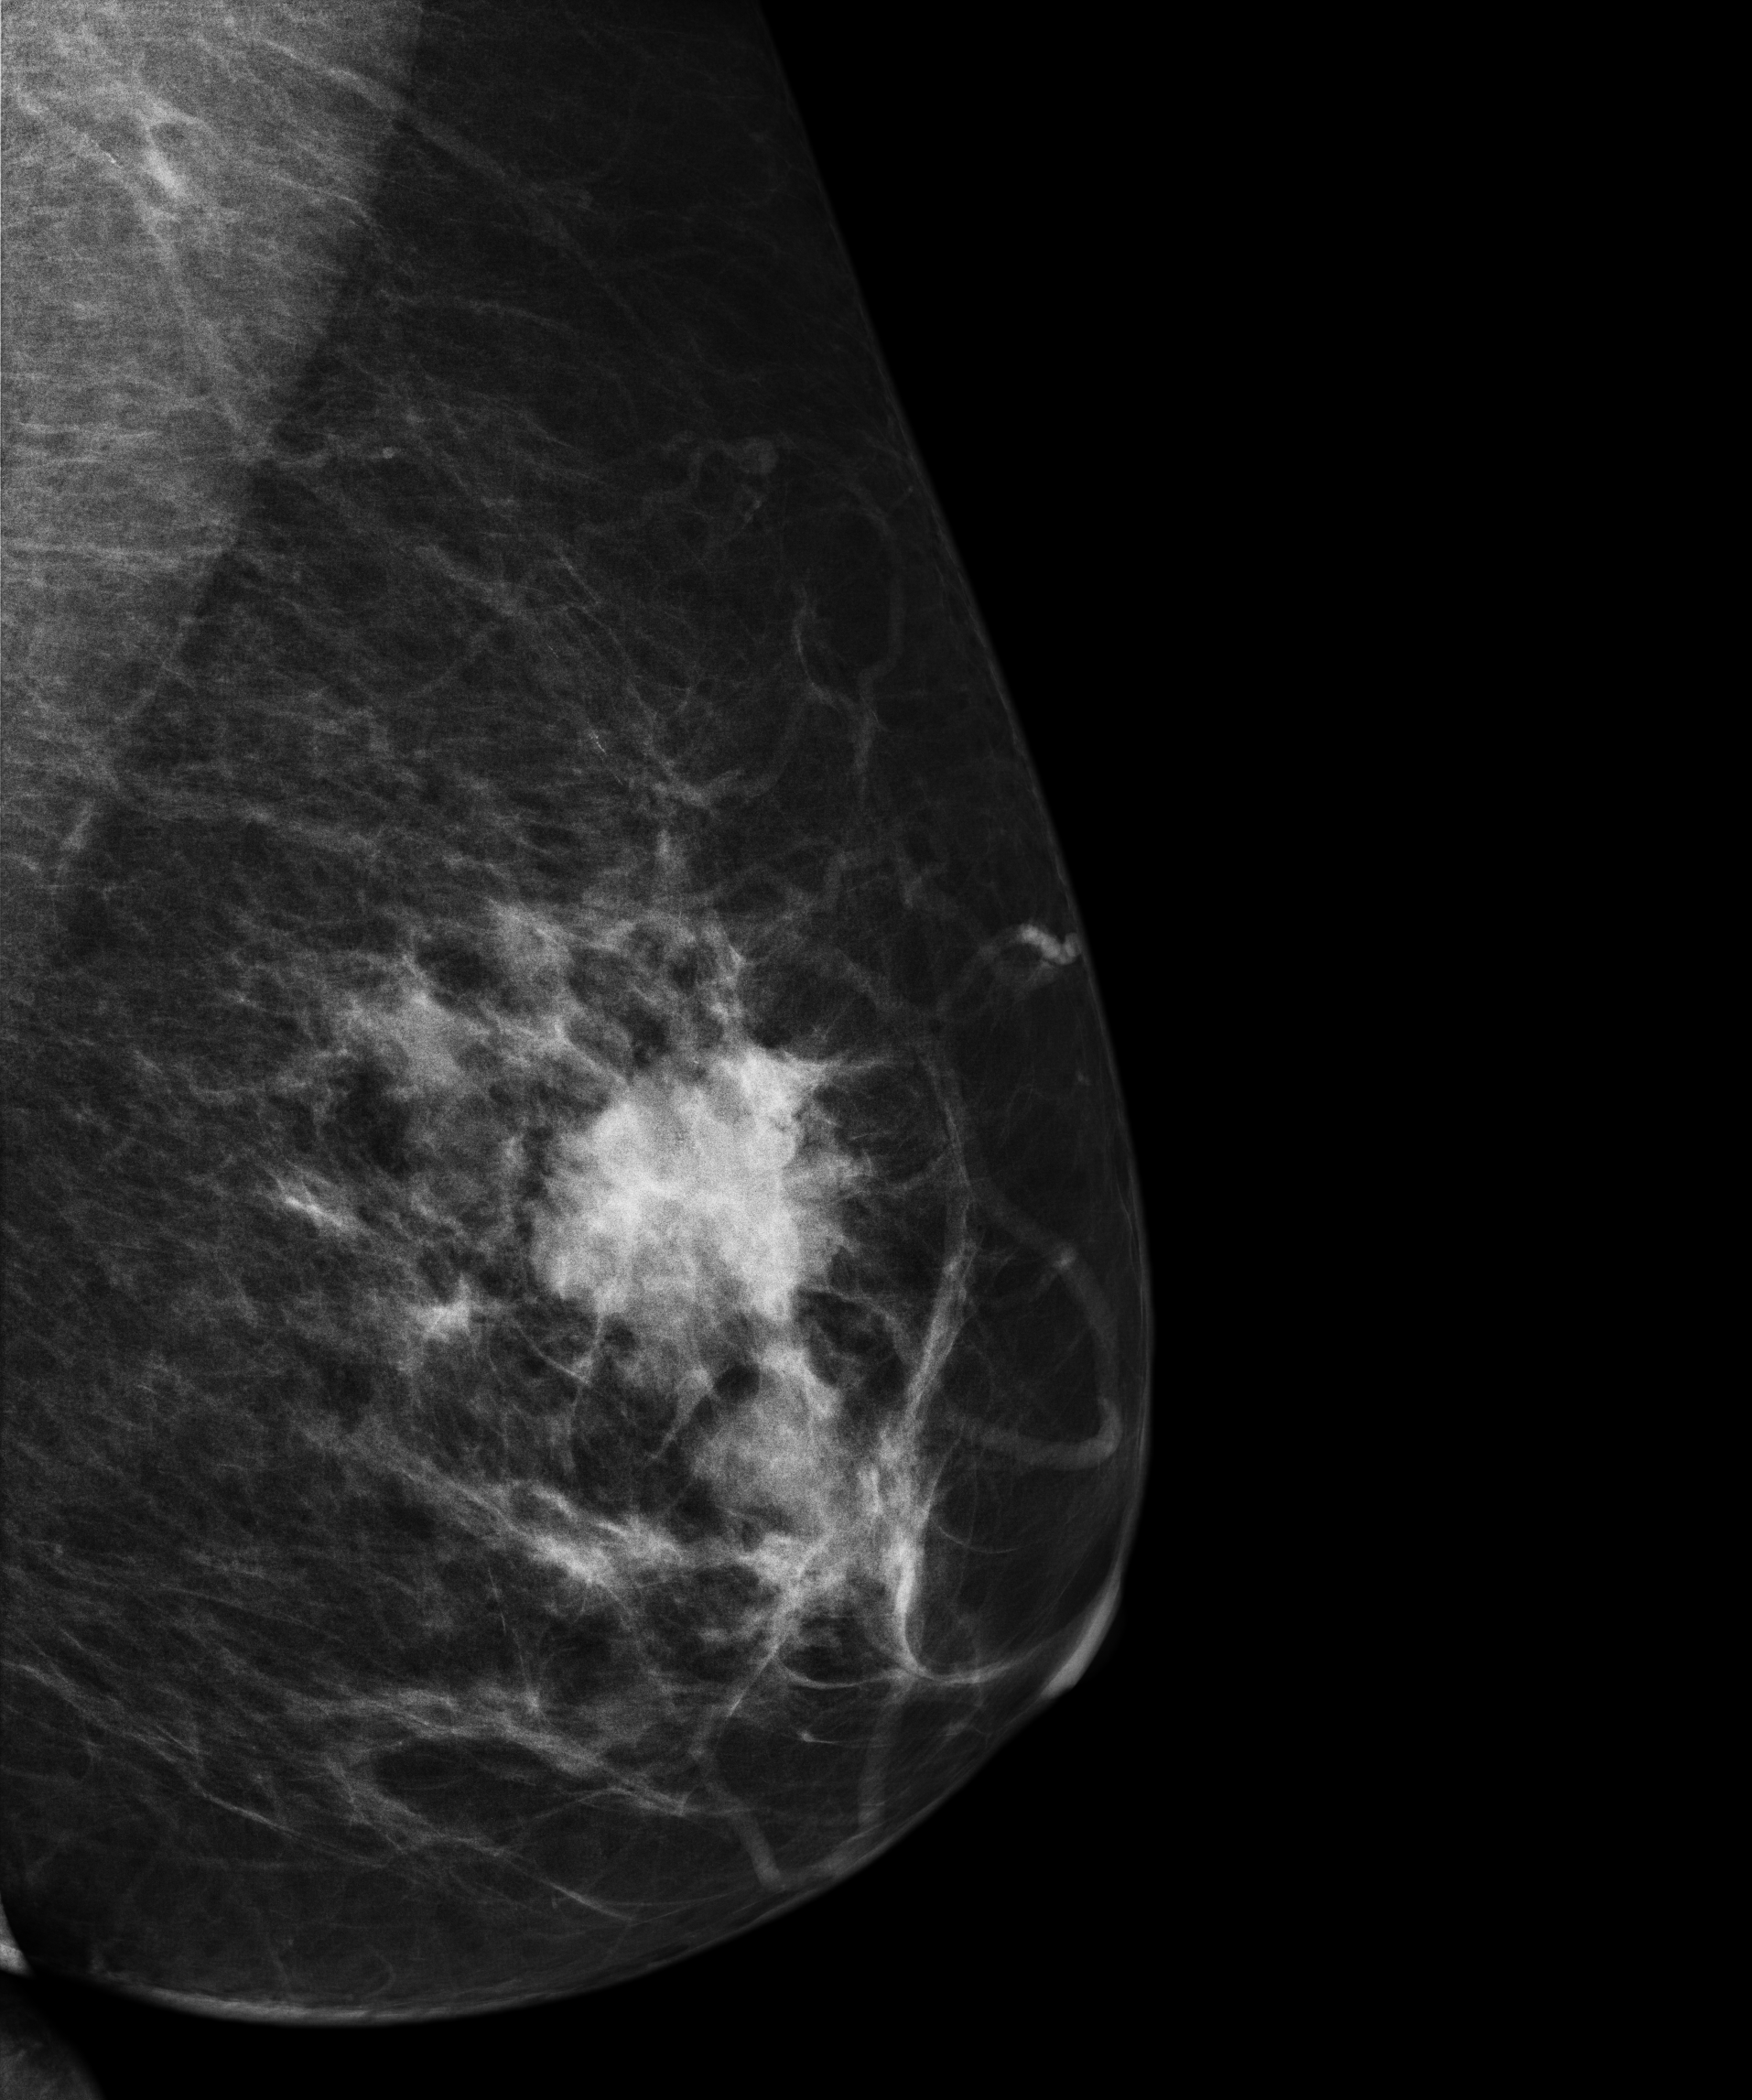
MLO mammogram of the left breast. 53 y/o patient.
This breast has a mass, pathology-confirmed malignant.